Right-breast mammogram, cranio-caudal. Patient age 44.
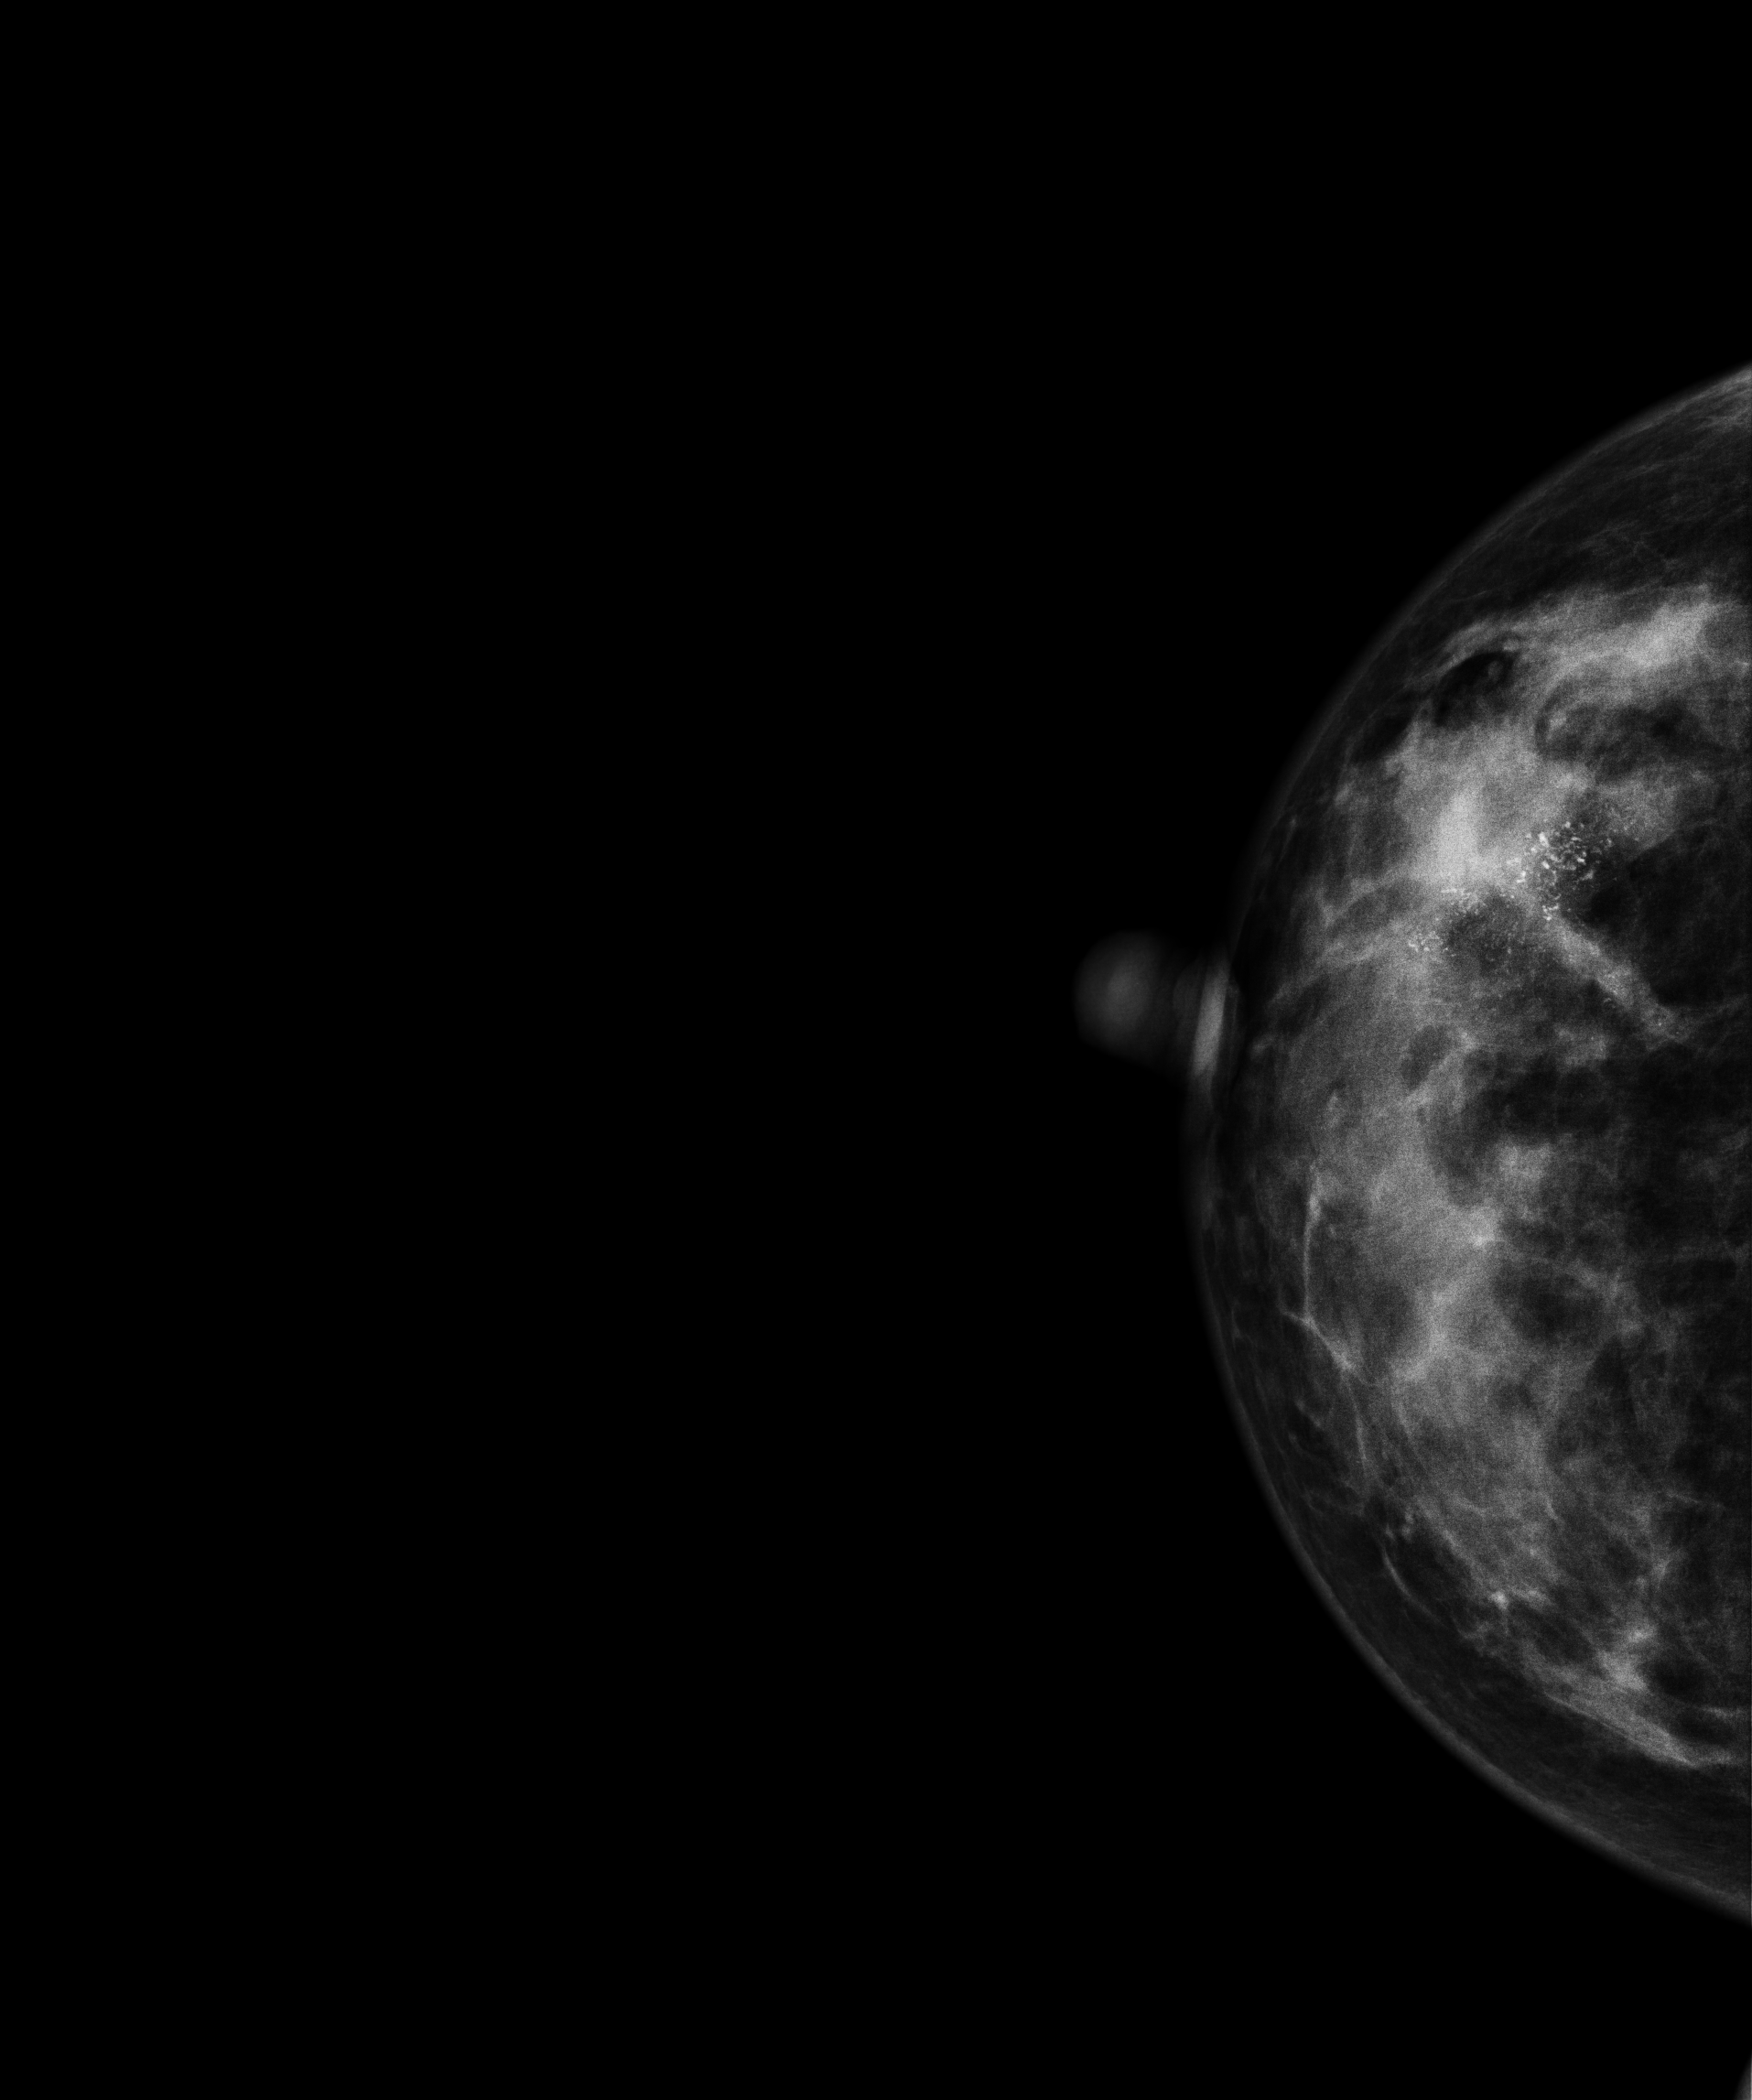
This breast has calcifications, biopsy-confirmed malignant.